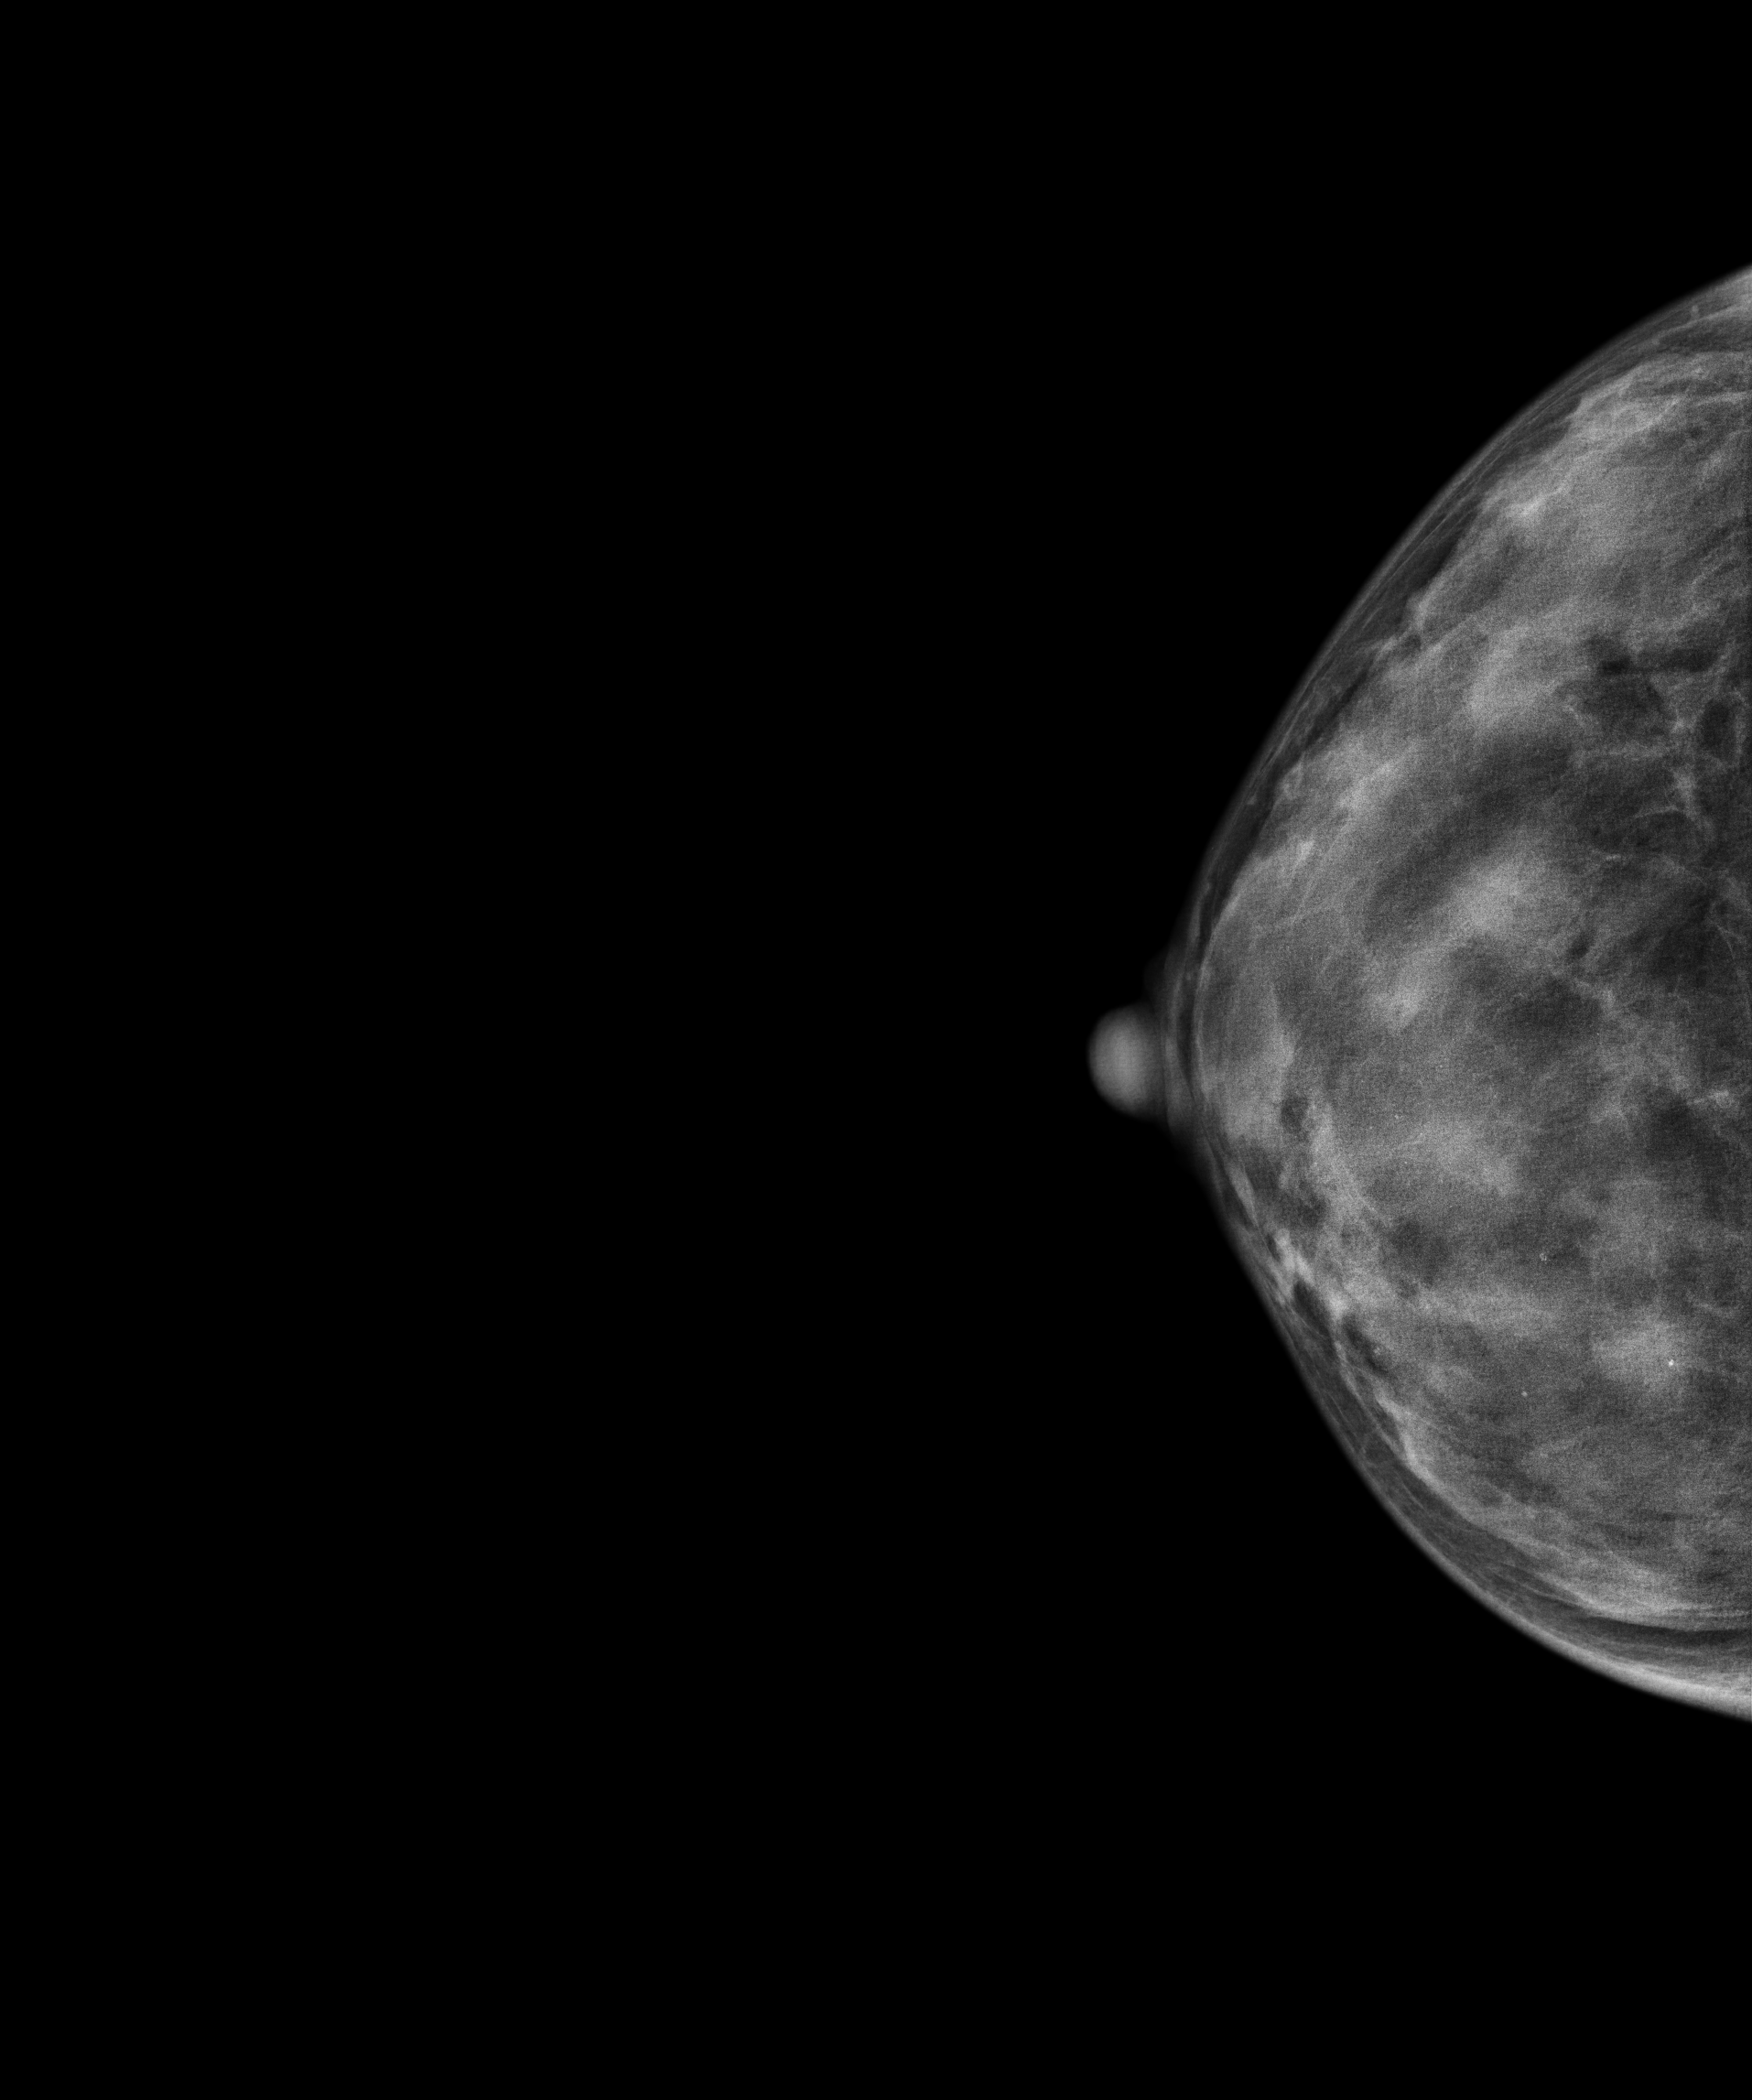
Mammogram, right breast, CC view. Patient age 46.
This breast has a mass and calcifications, biopsy-confirmed malignant. Molecular subtype: luminal A.